Left-breast mammogram, CC. 30-year-old patient.
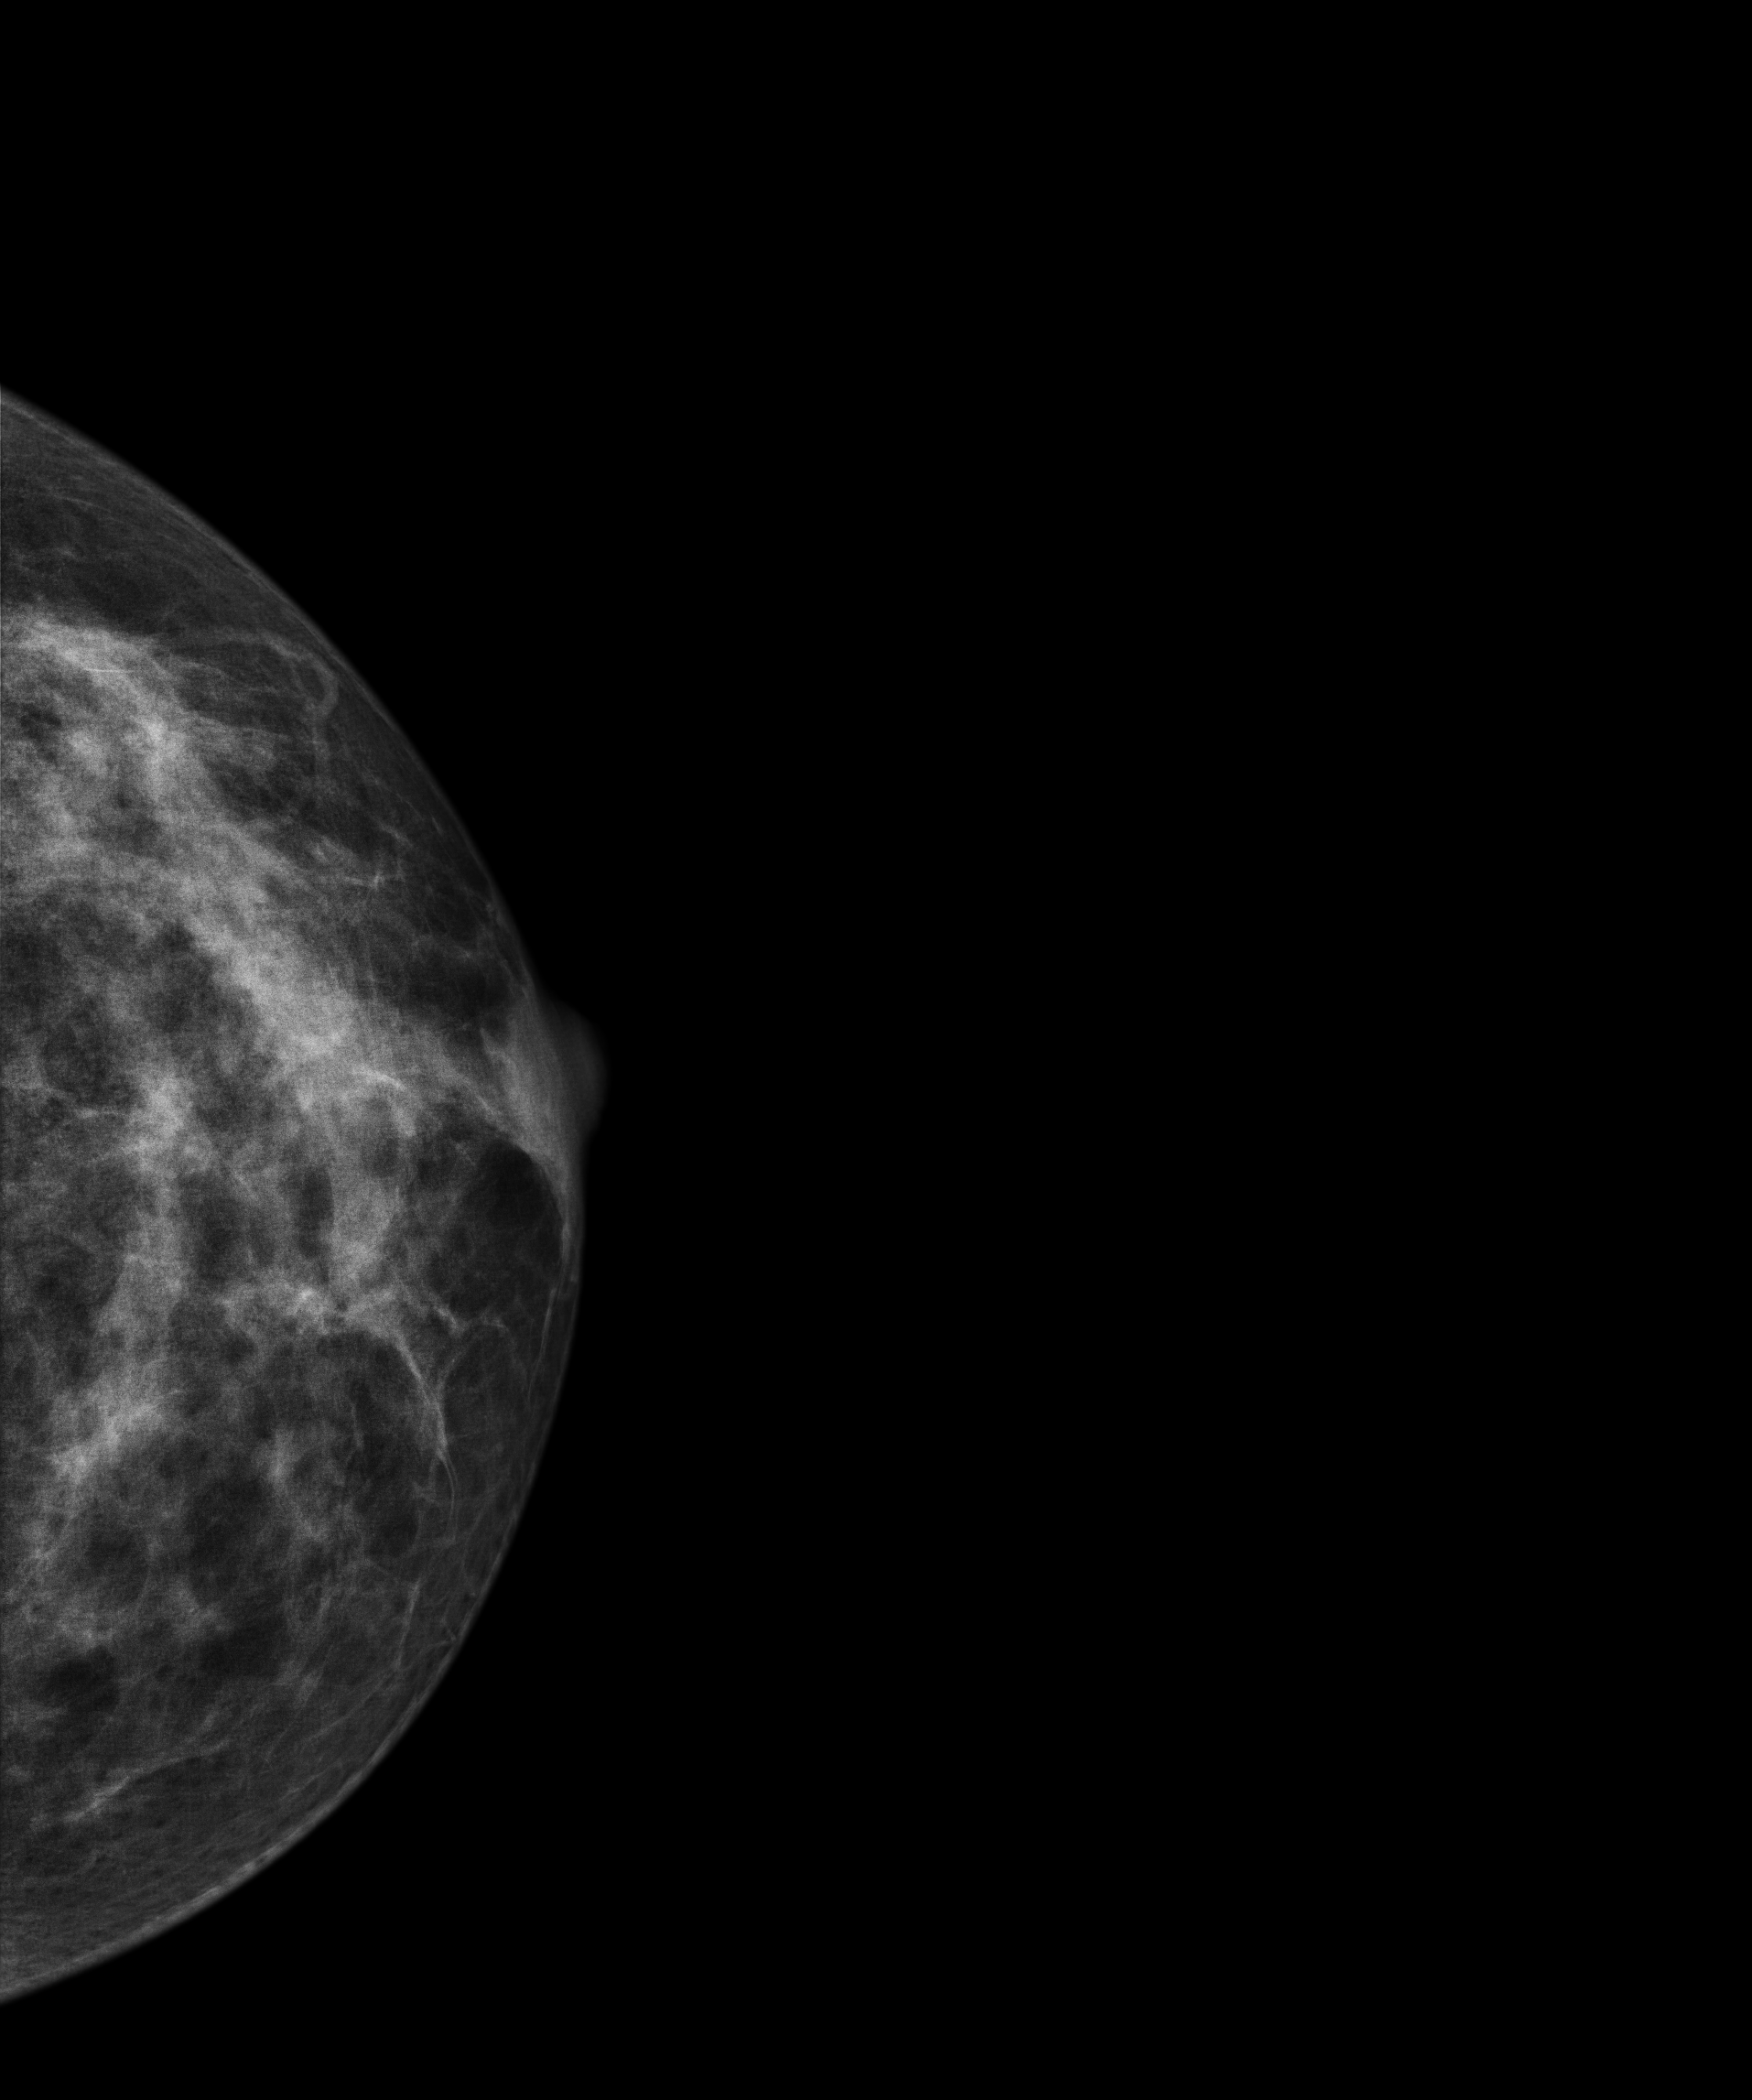
Contralateral breast — no documented abnormality on this side.